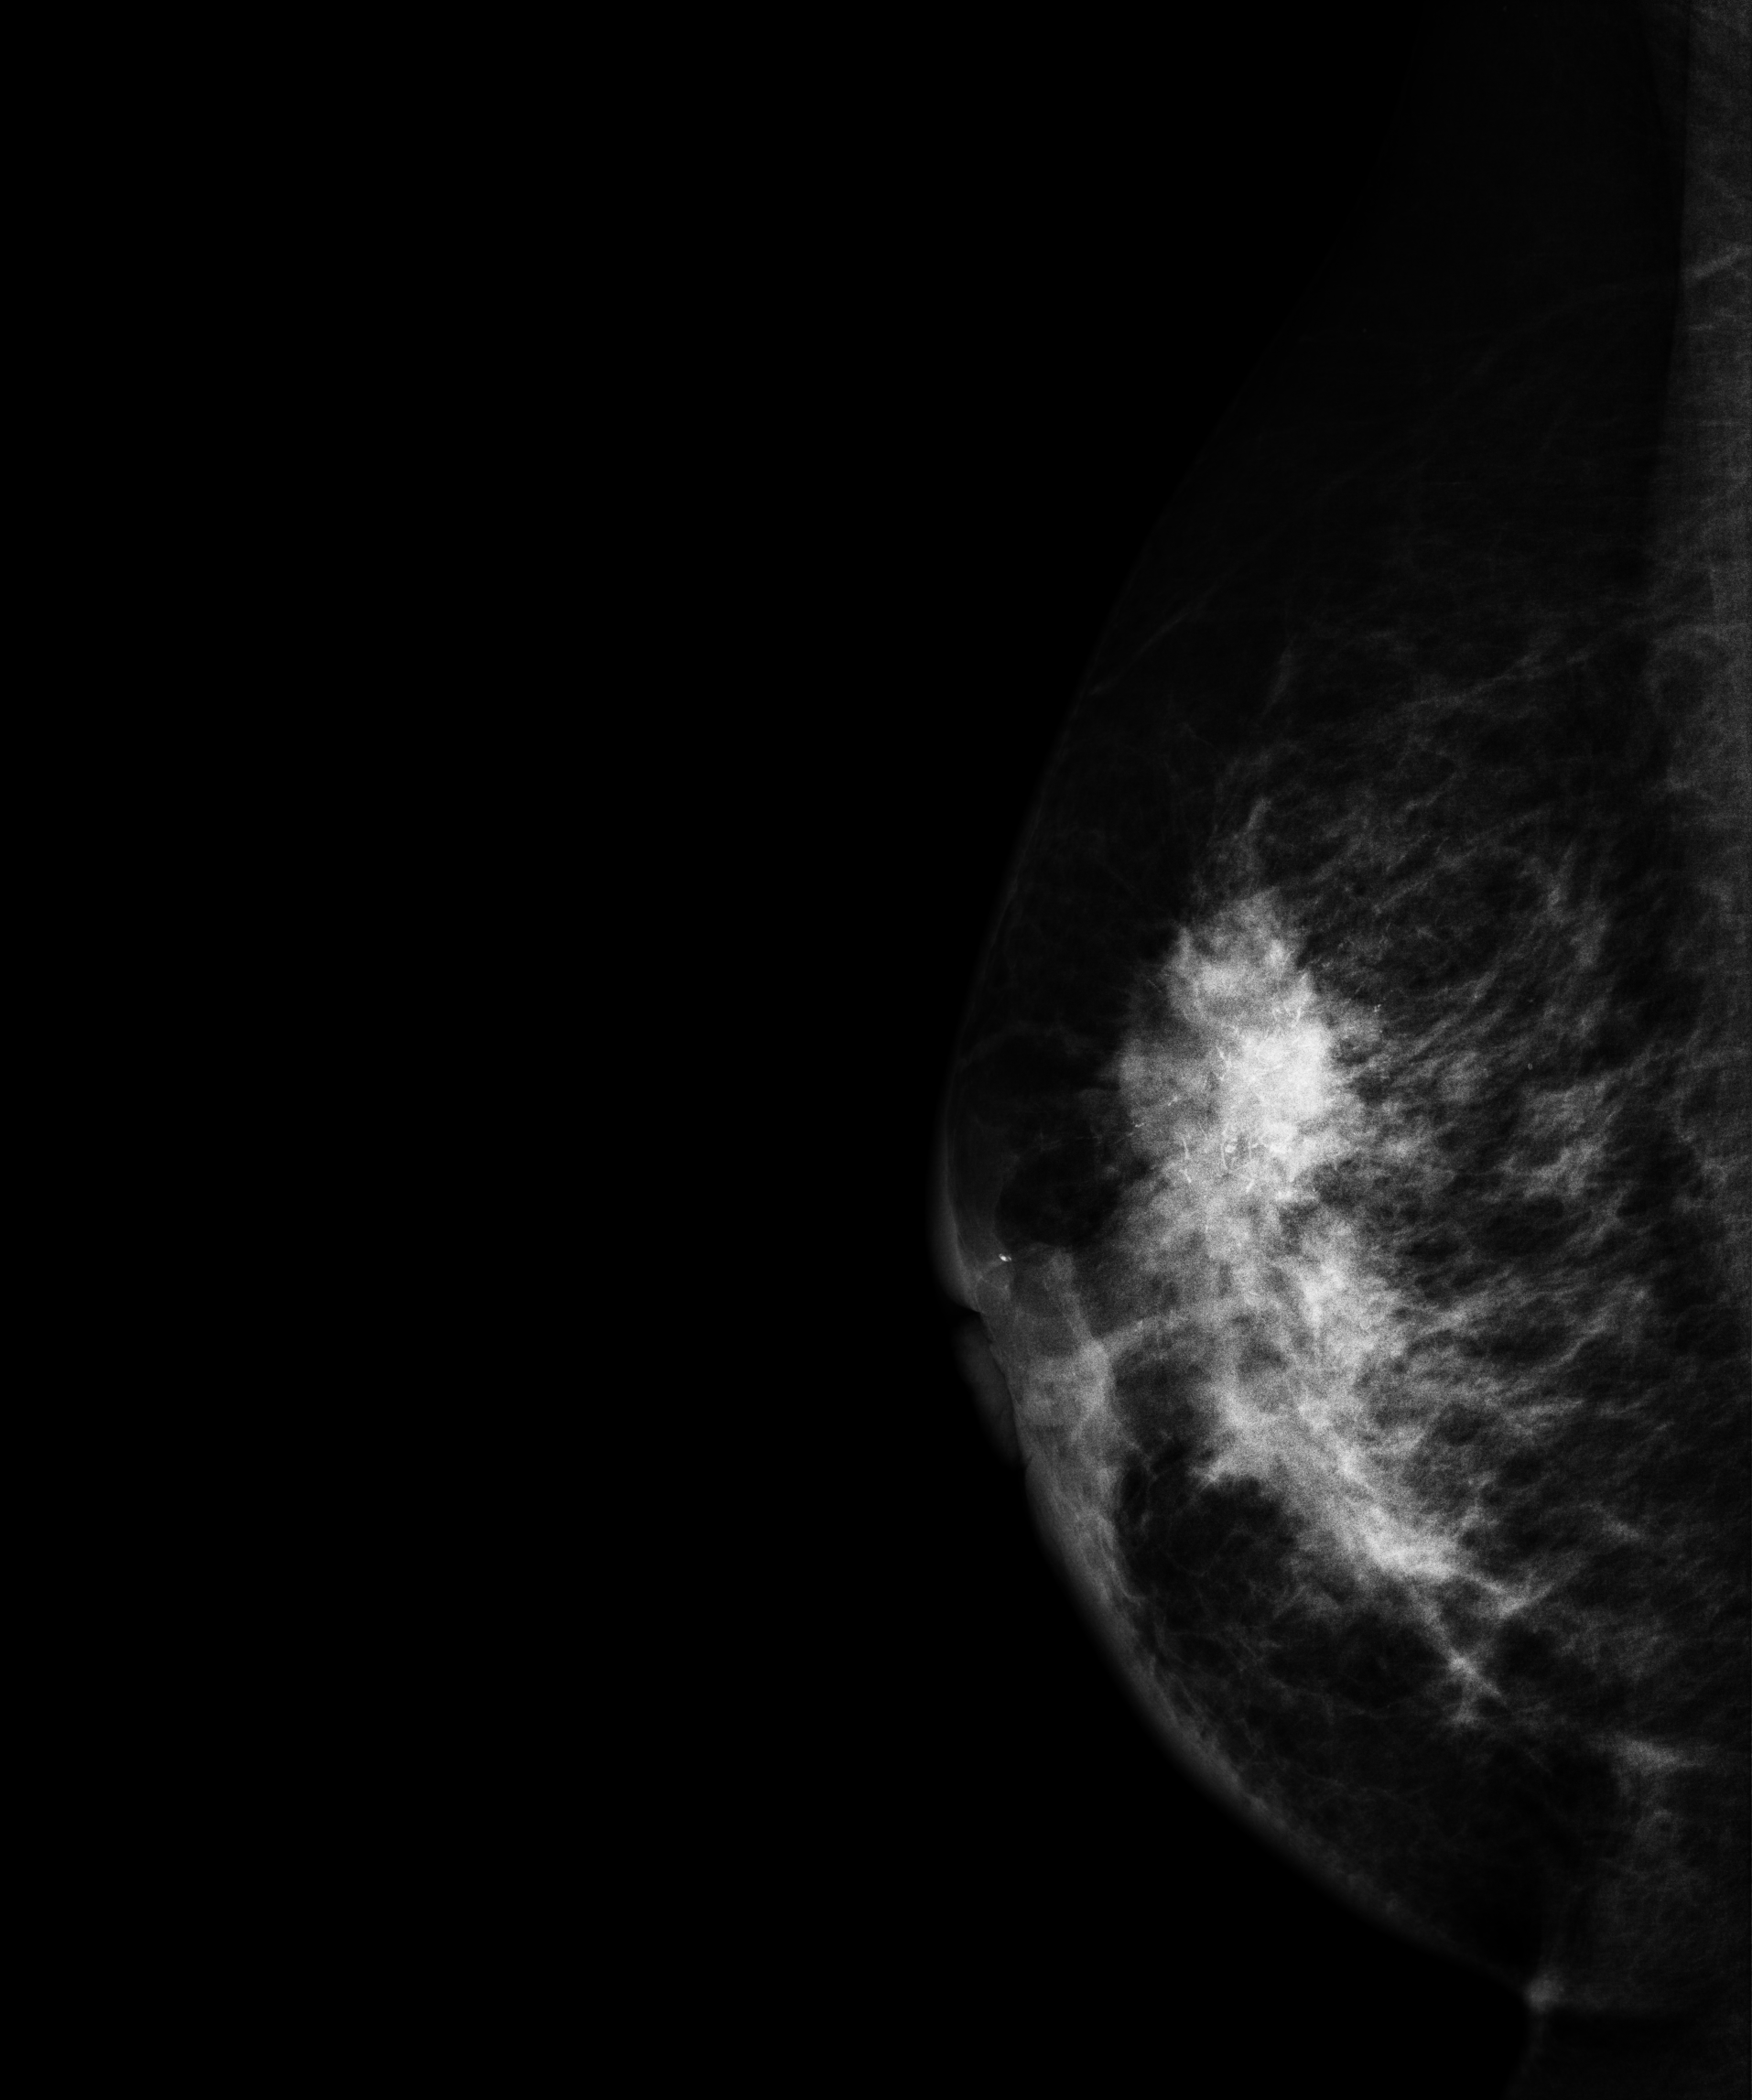
Mammogram, right breast, MLO view. 63 y/o patient.
This breast has a mass and calcifications, histologically confirmed malignant.